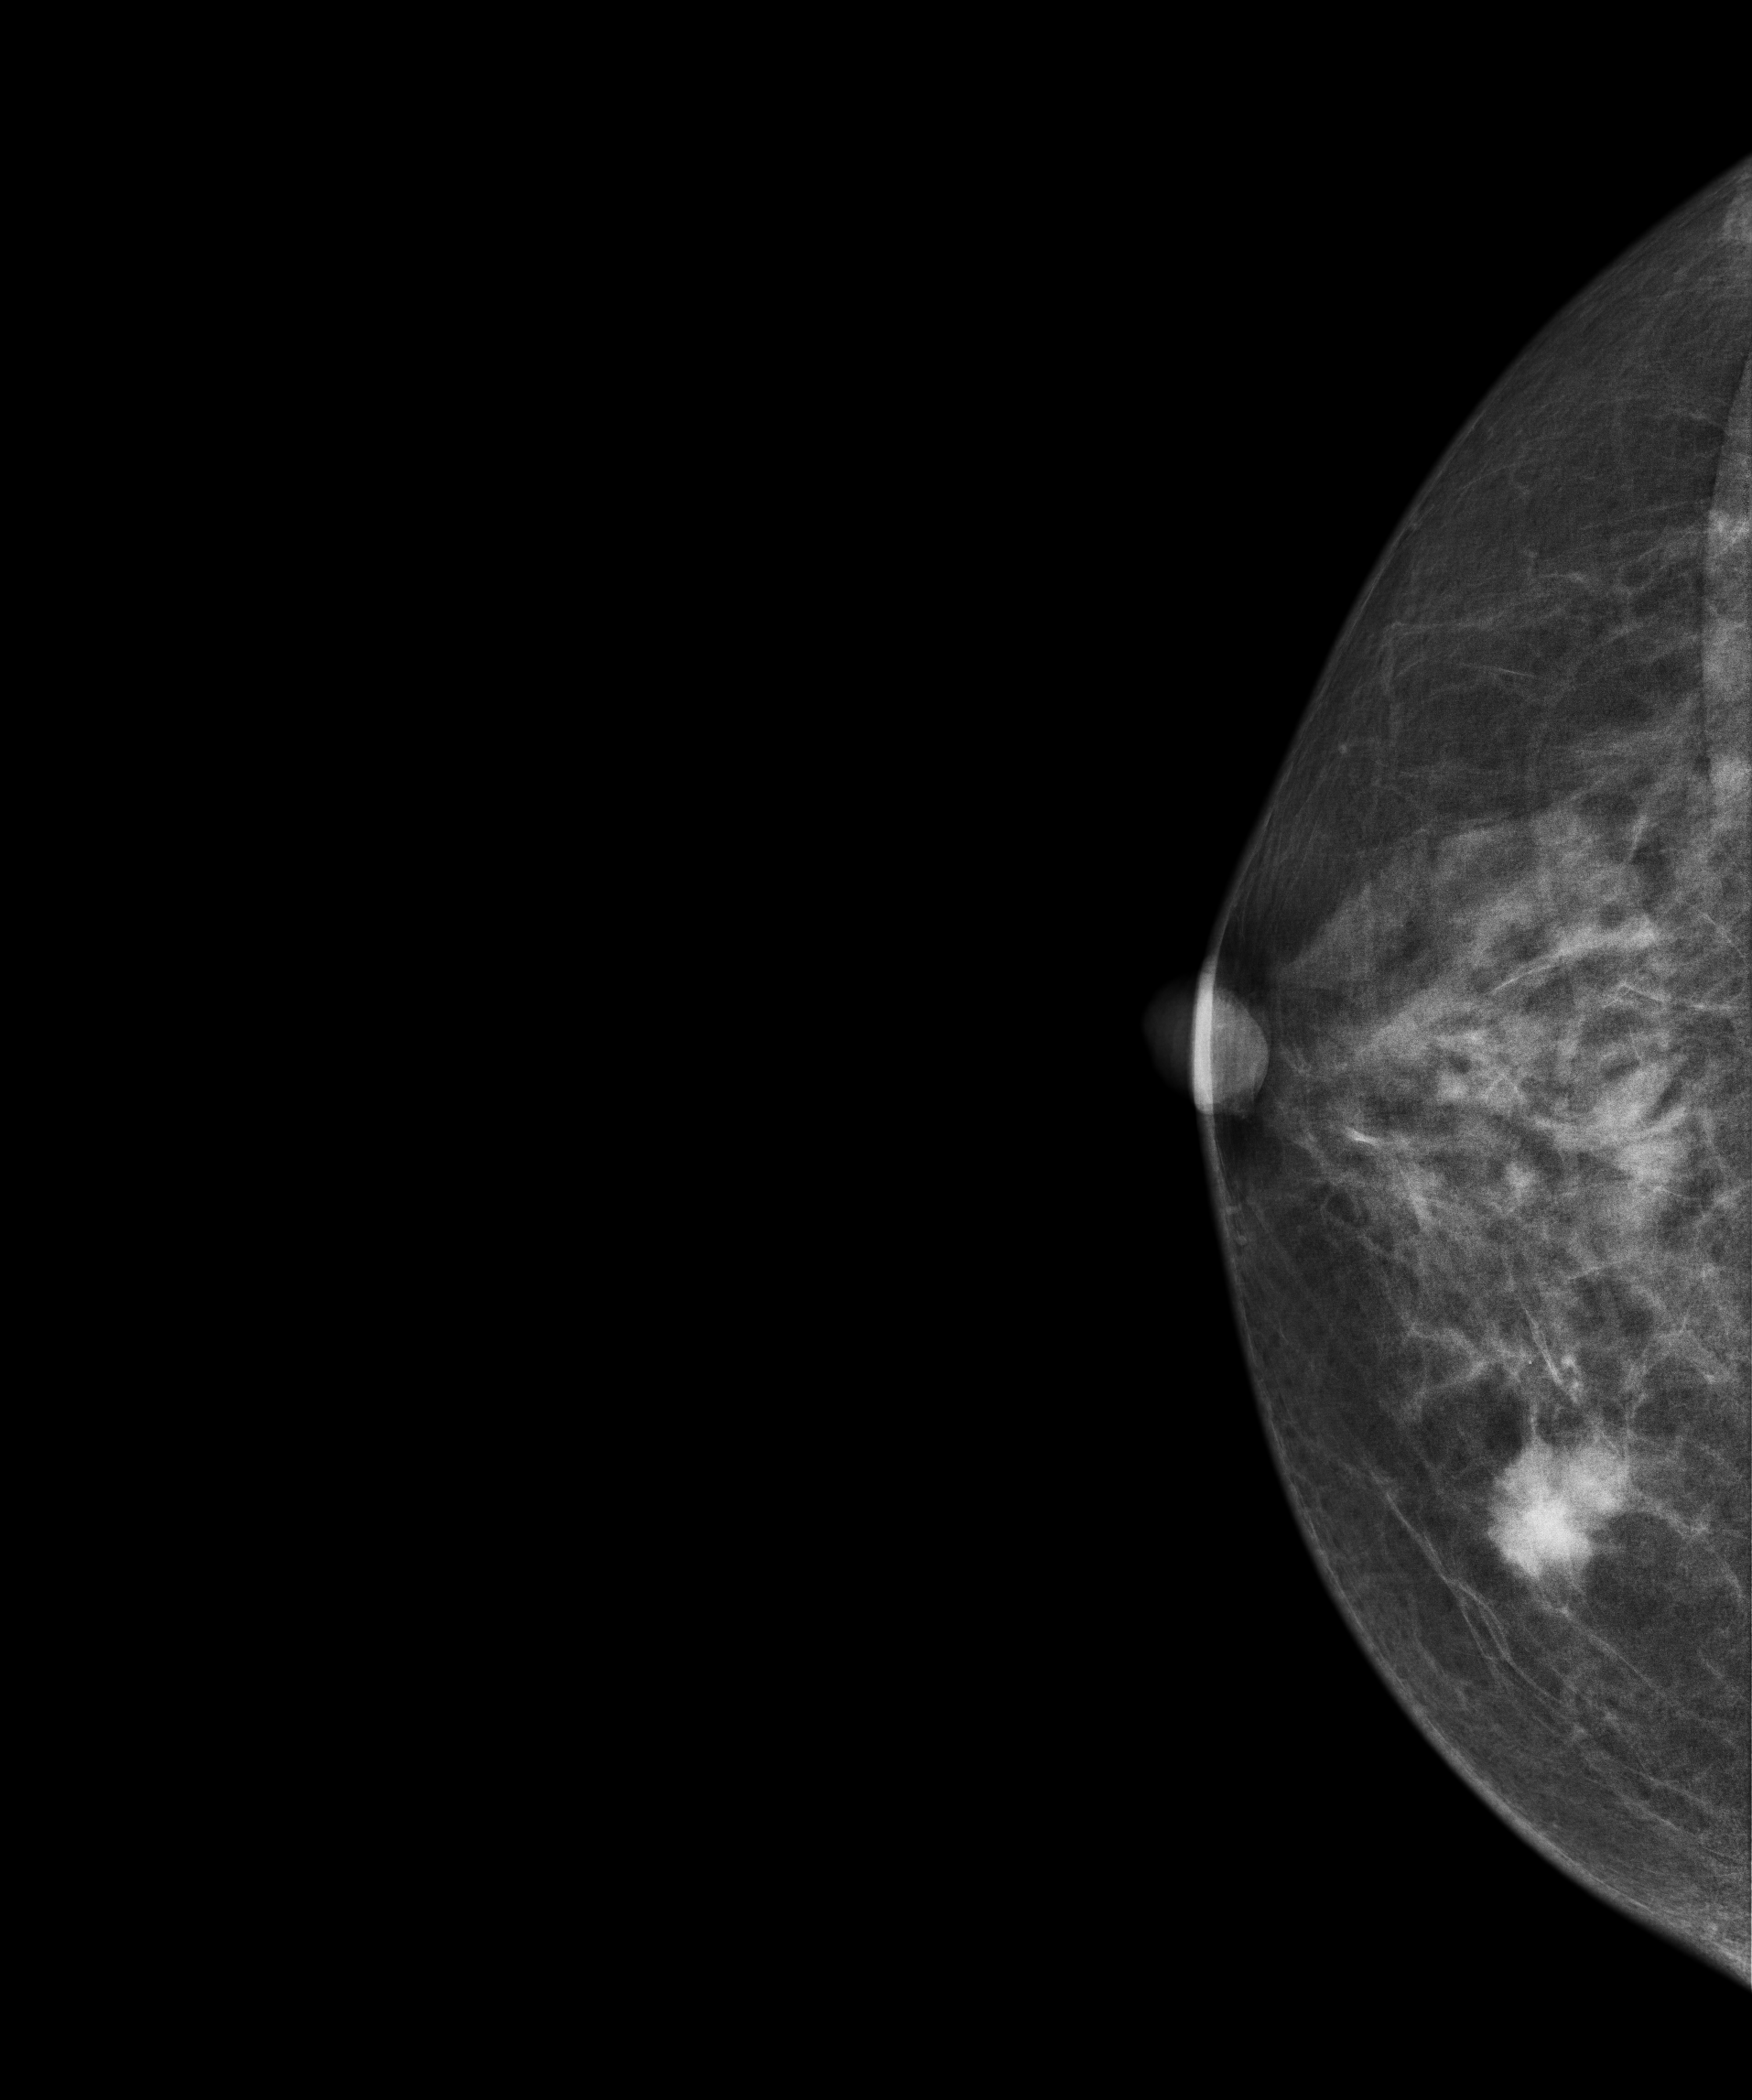
Mammogram, right breast, cranio-caudal view. 50 y/o patient.
This breast has a mass, biopsy-confirmed malignant. Molecular subtype: luminal A.